Mammogram — right MLO. 40-year-old patient.
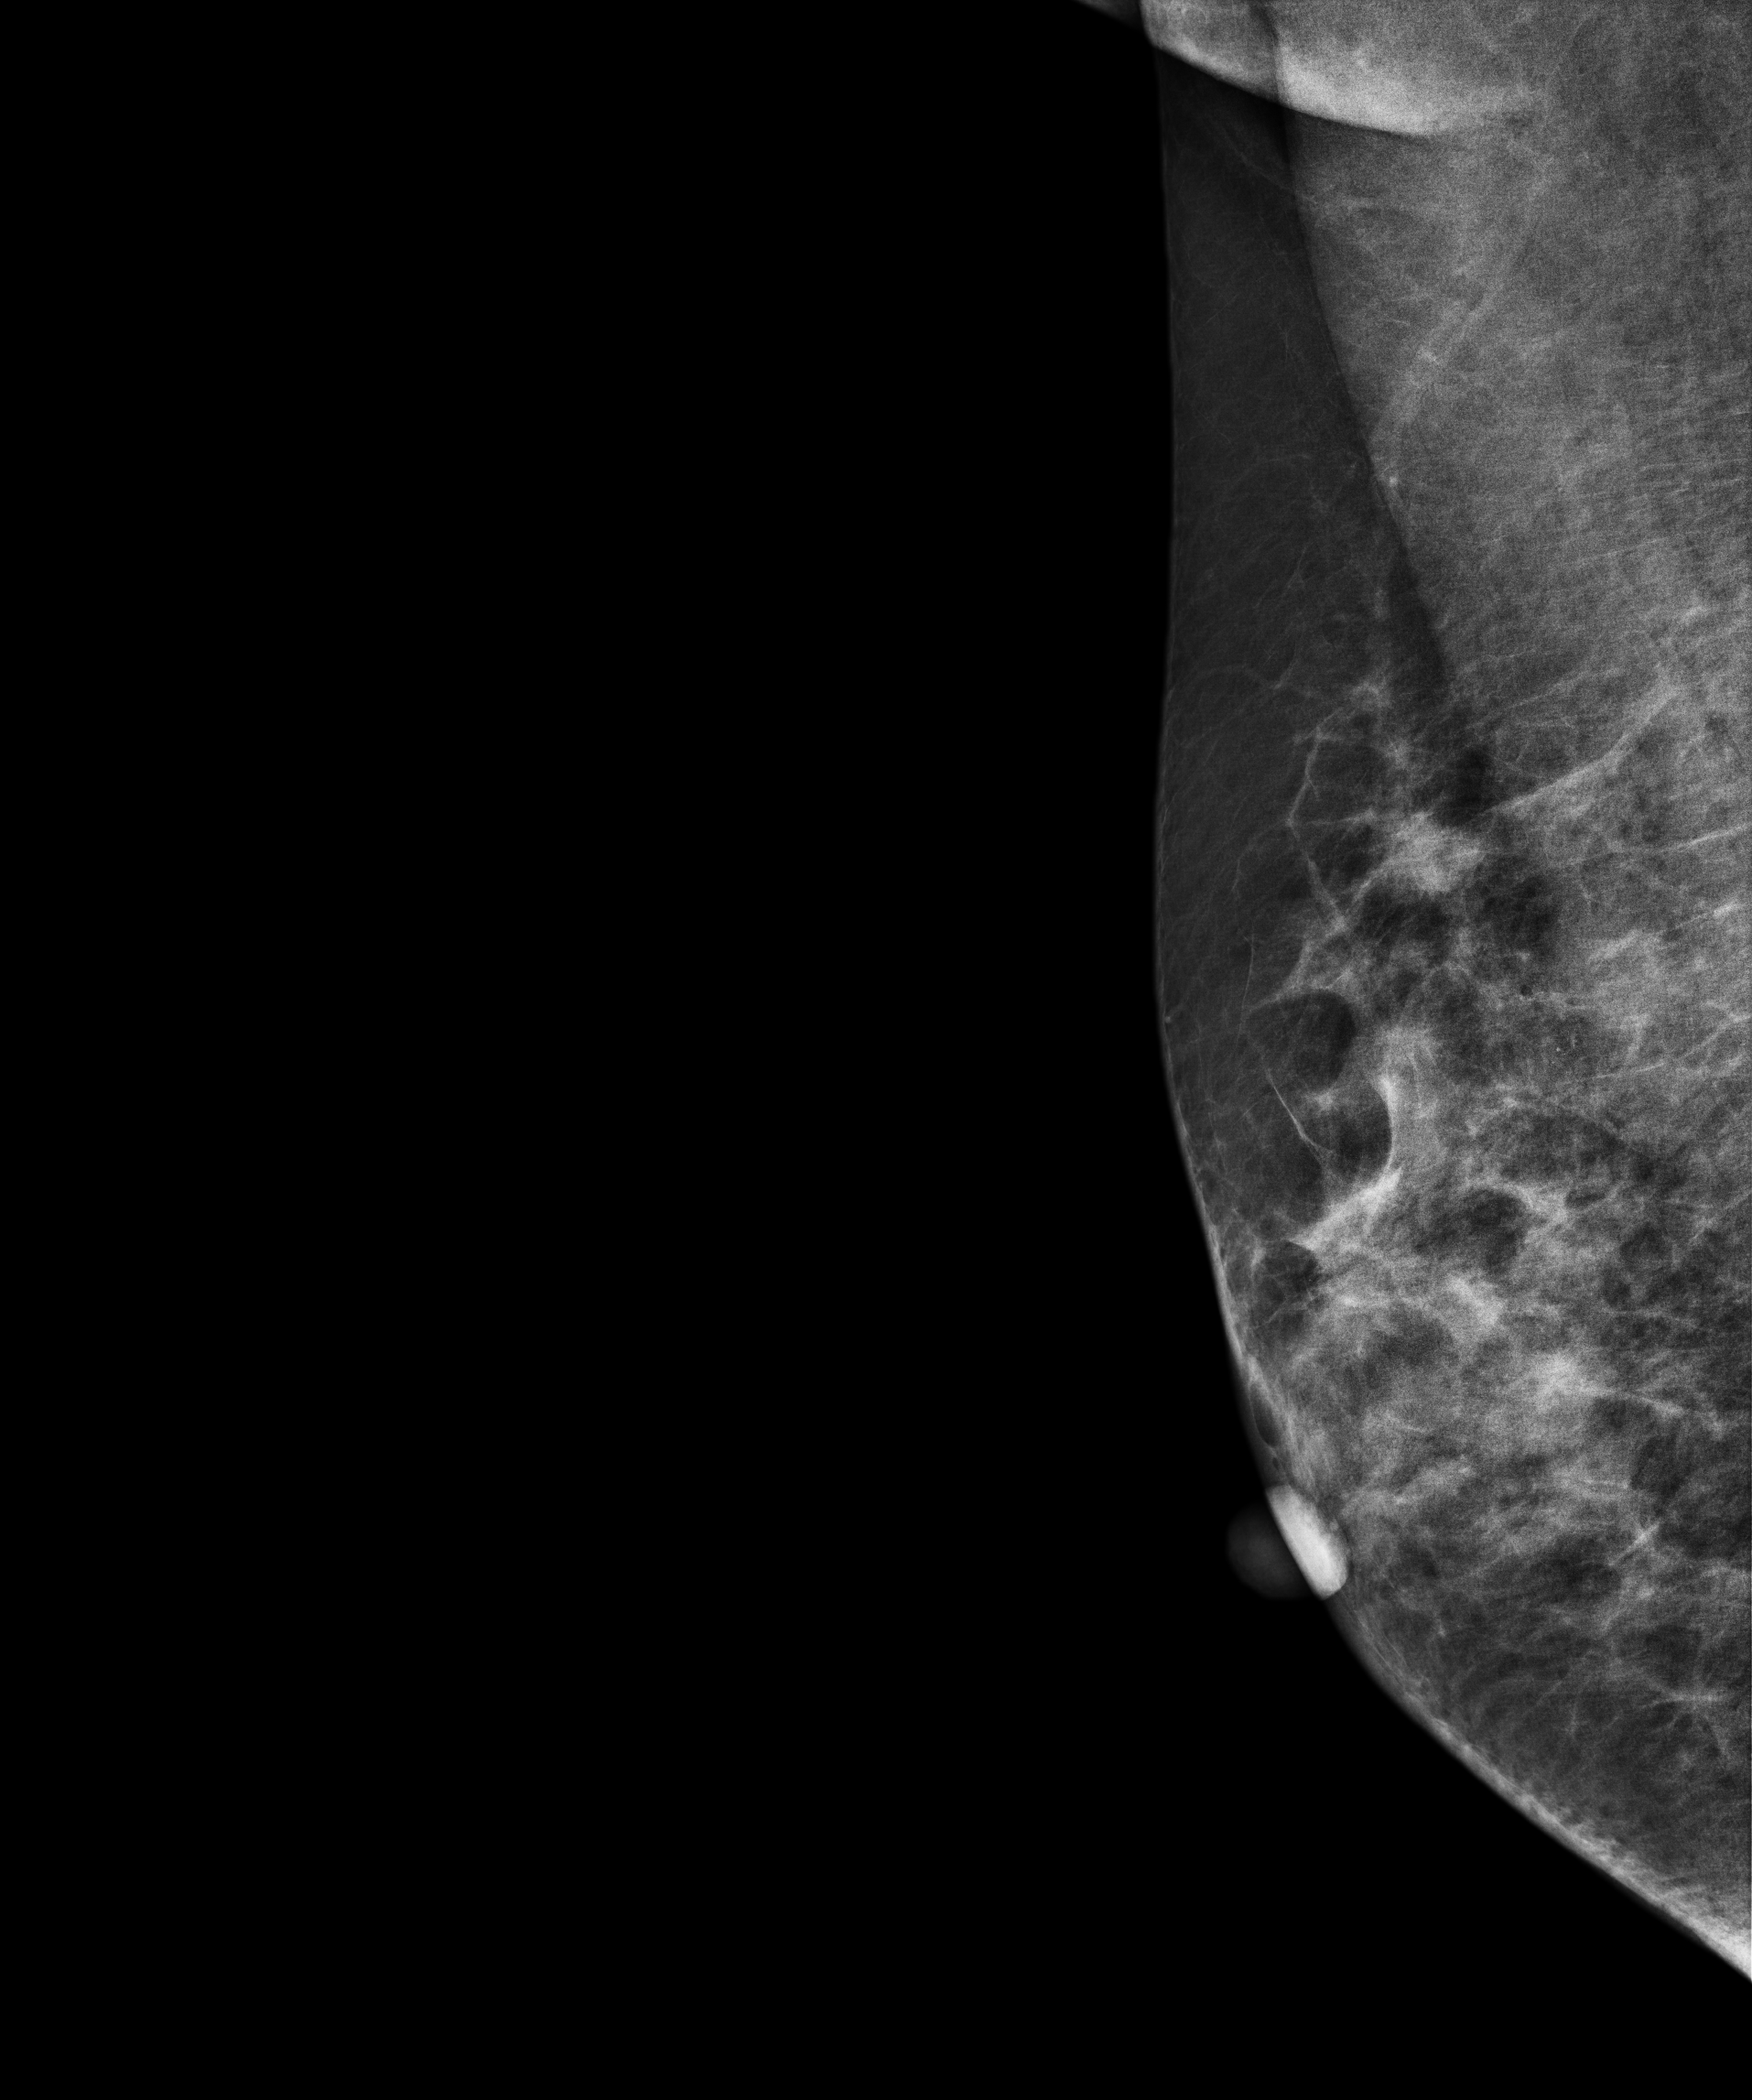
This breast has a mass, biopsy-confirmed malignant. Molecular subtype: luminal B.